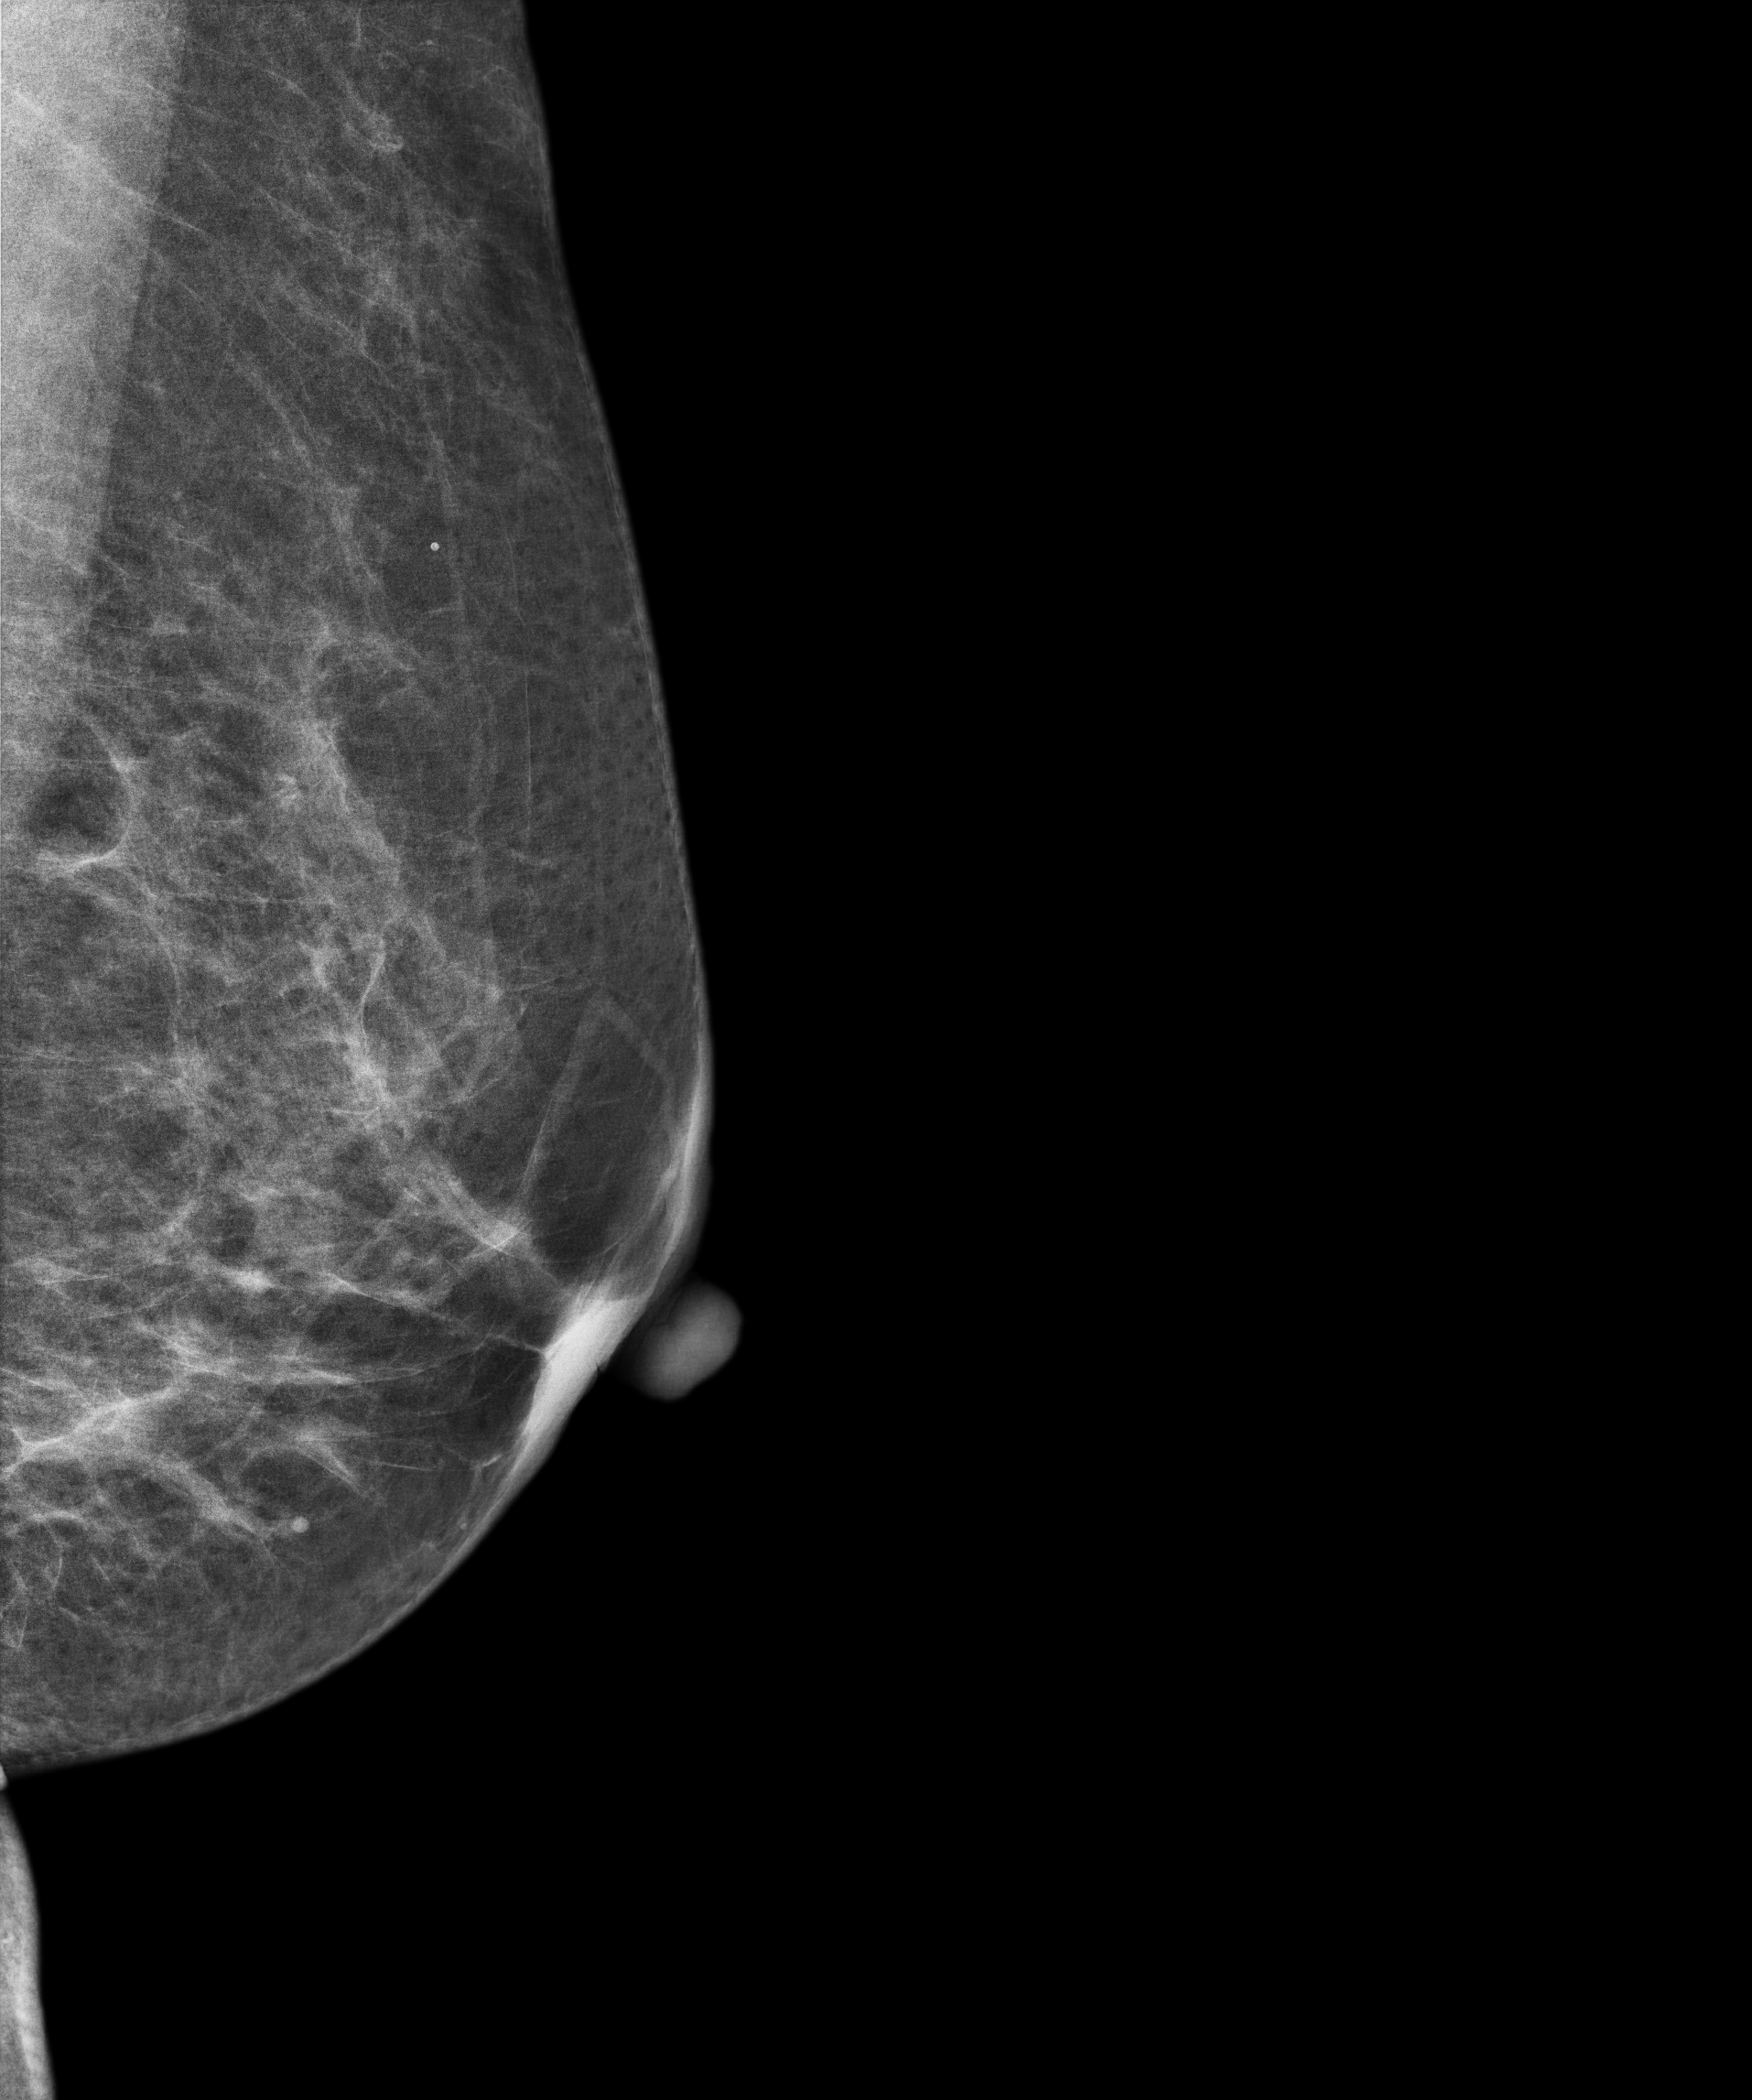
Medio-lateral oblique mammogram of the left breast. 51 y/o patient.
Contralateral breast — no documented abnormality on this side.